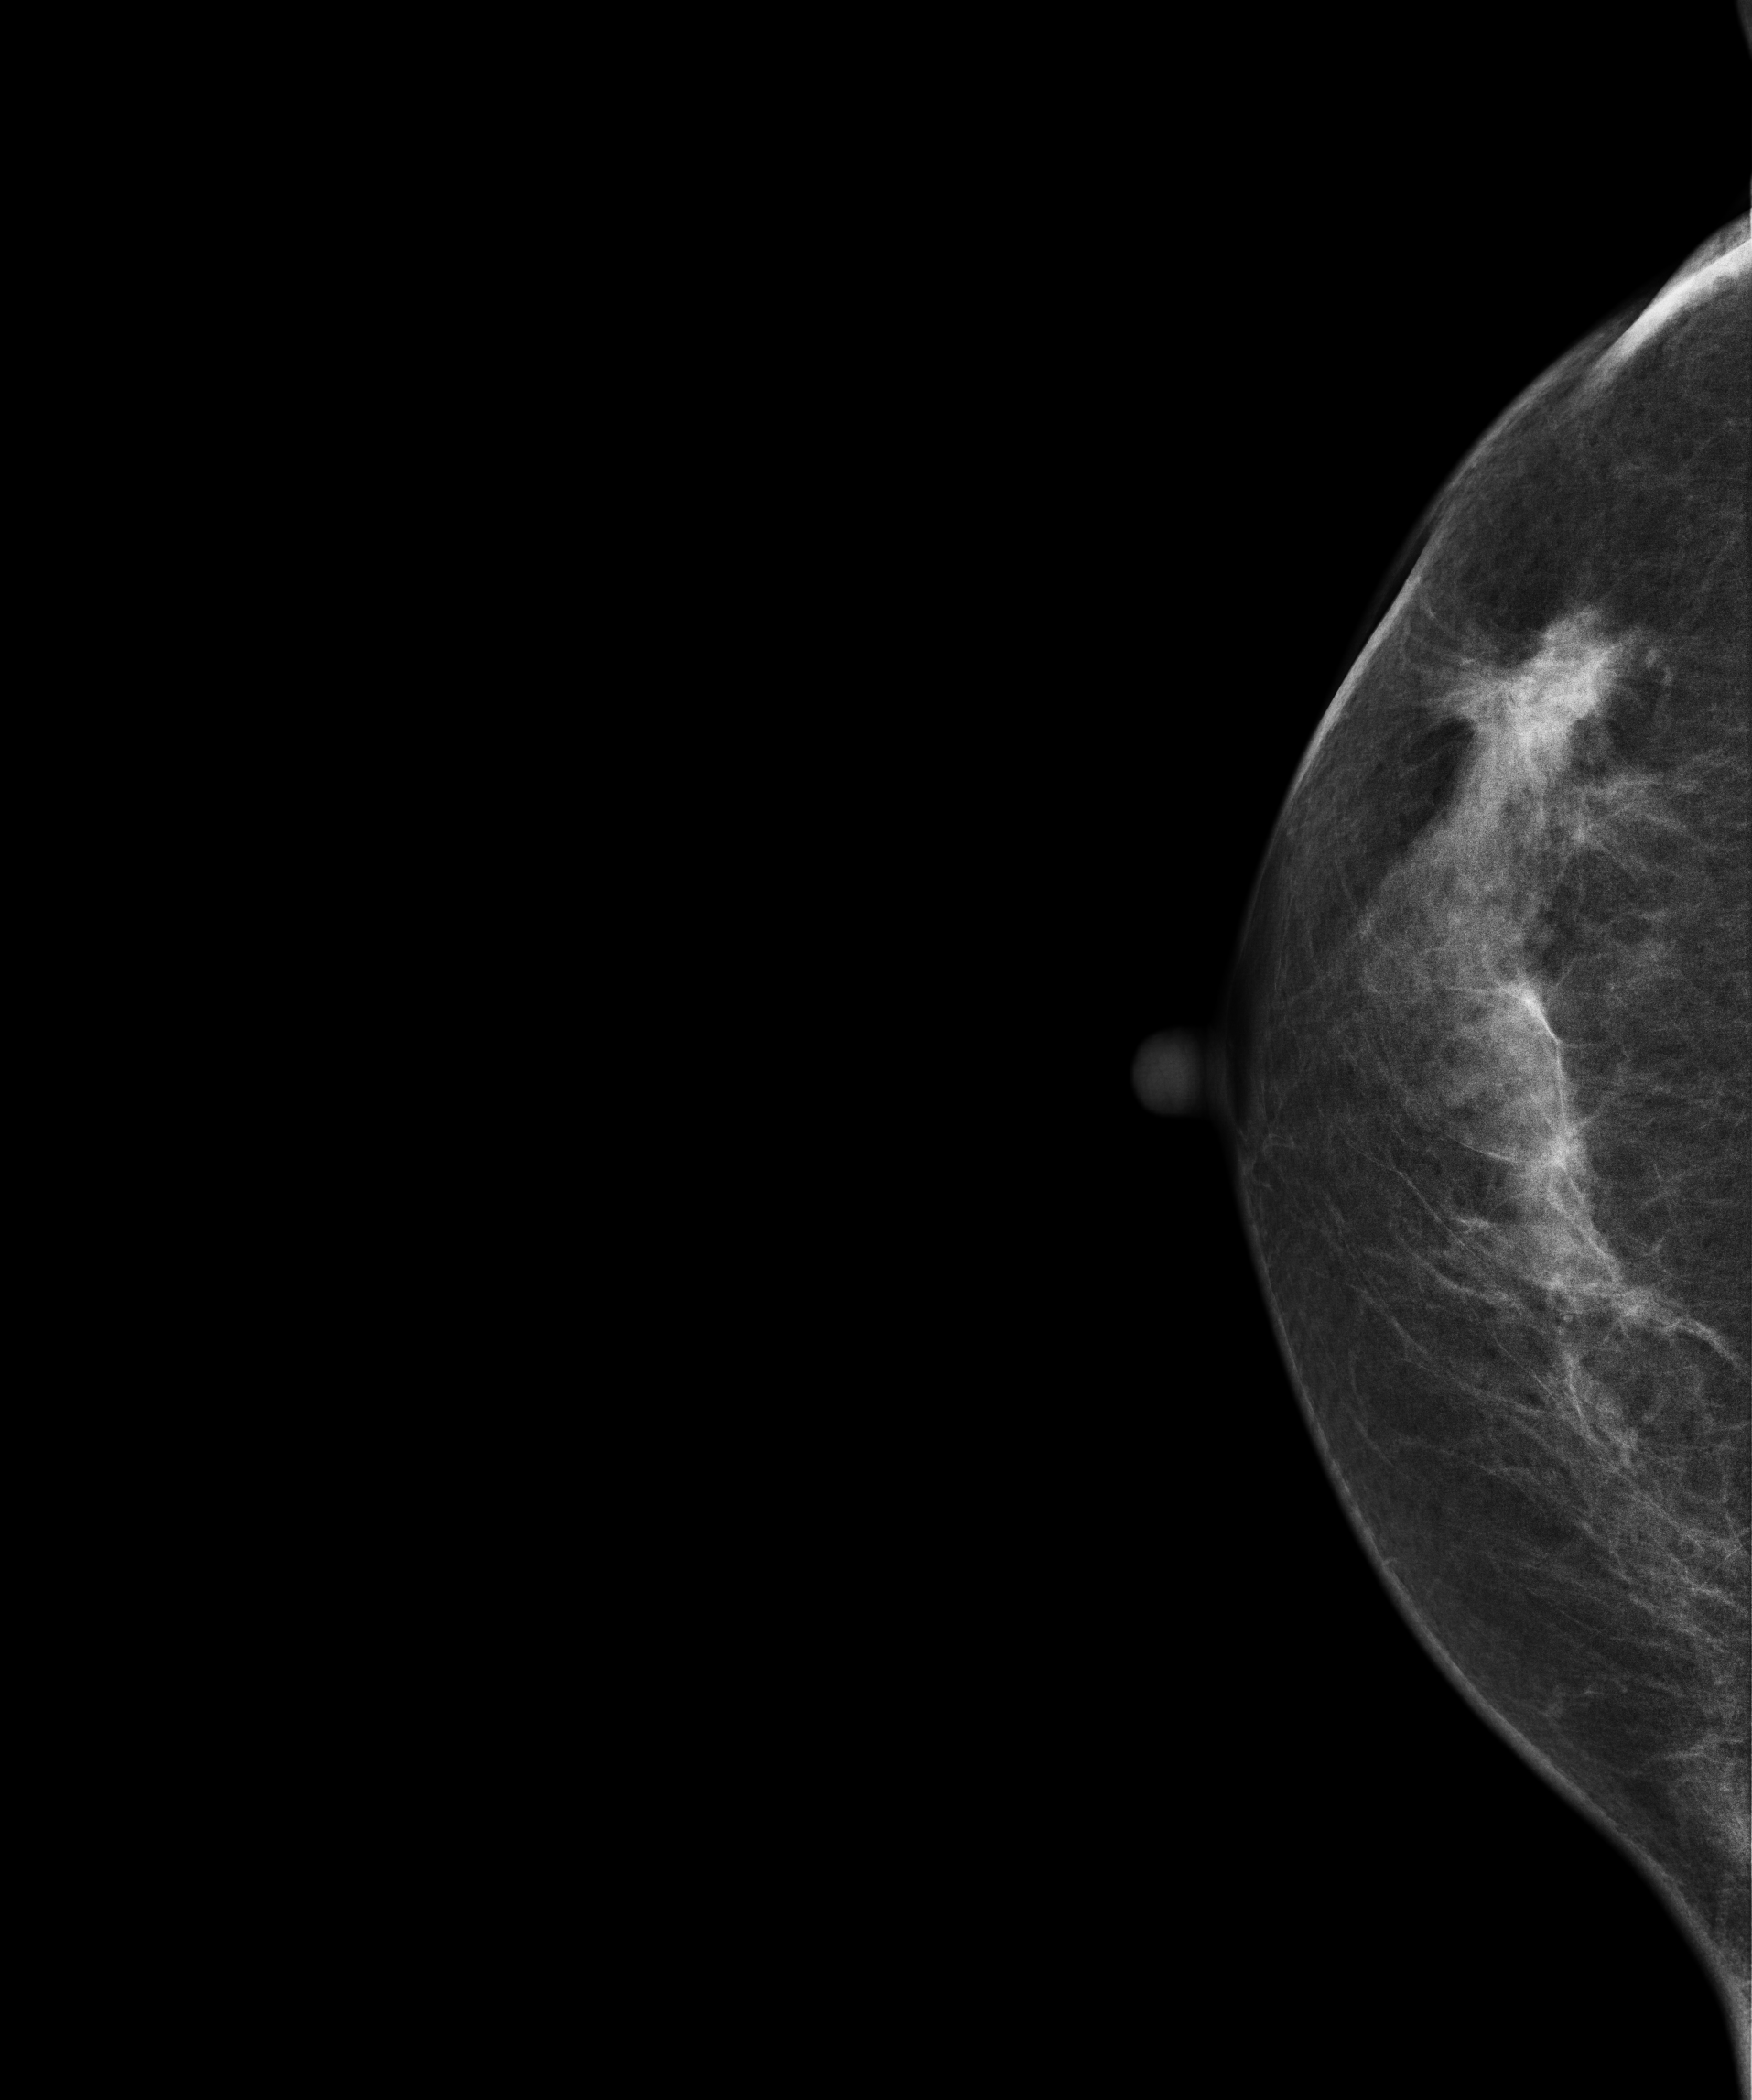
Mammogram — right CC. 62-year-old patient.
This breast has a mass, histologically confirmed malignant.